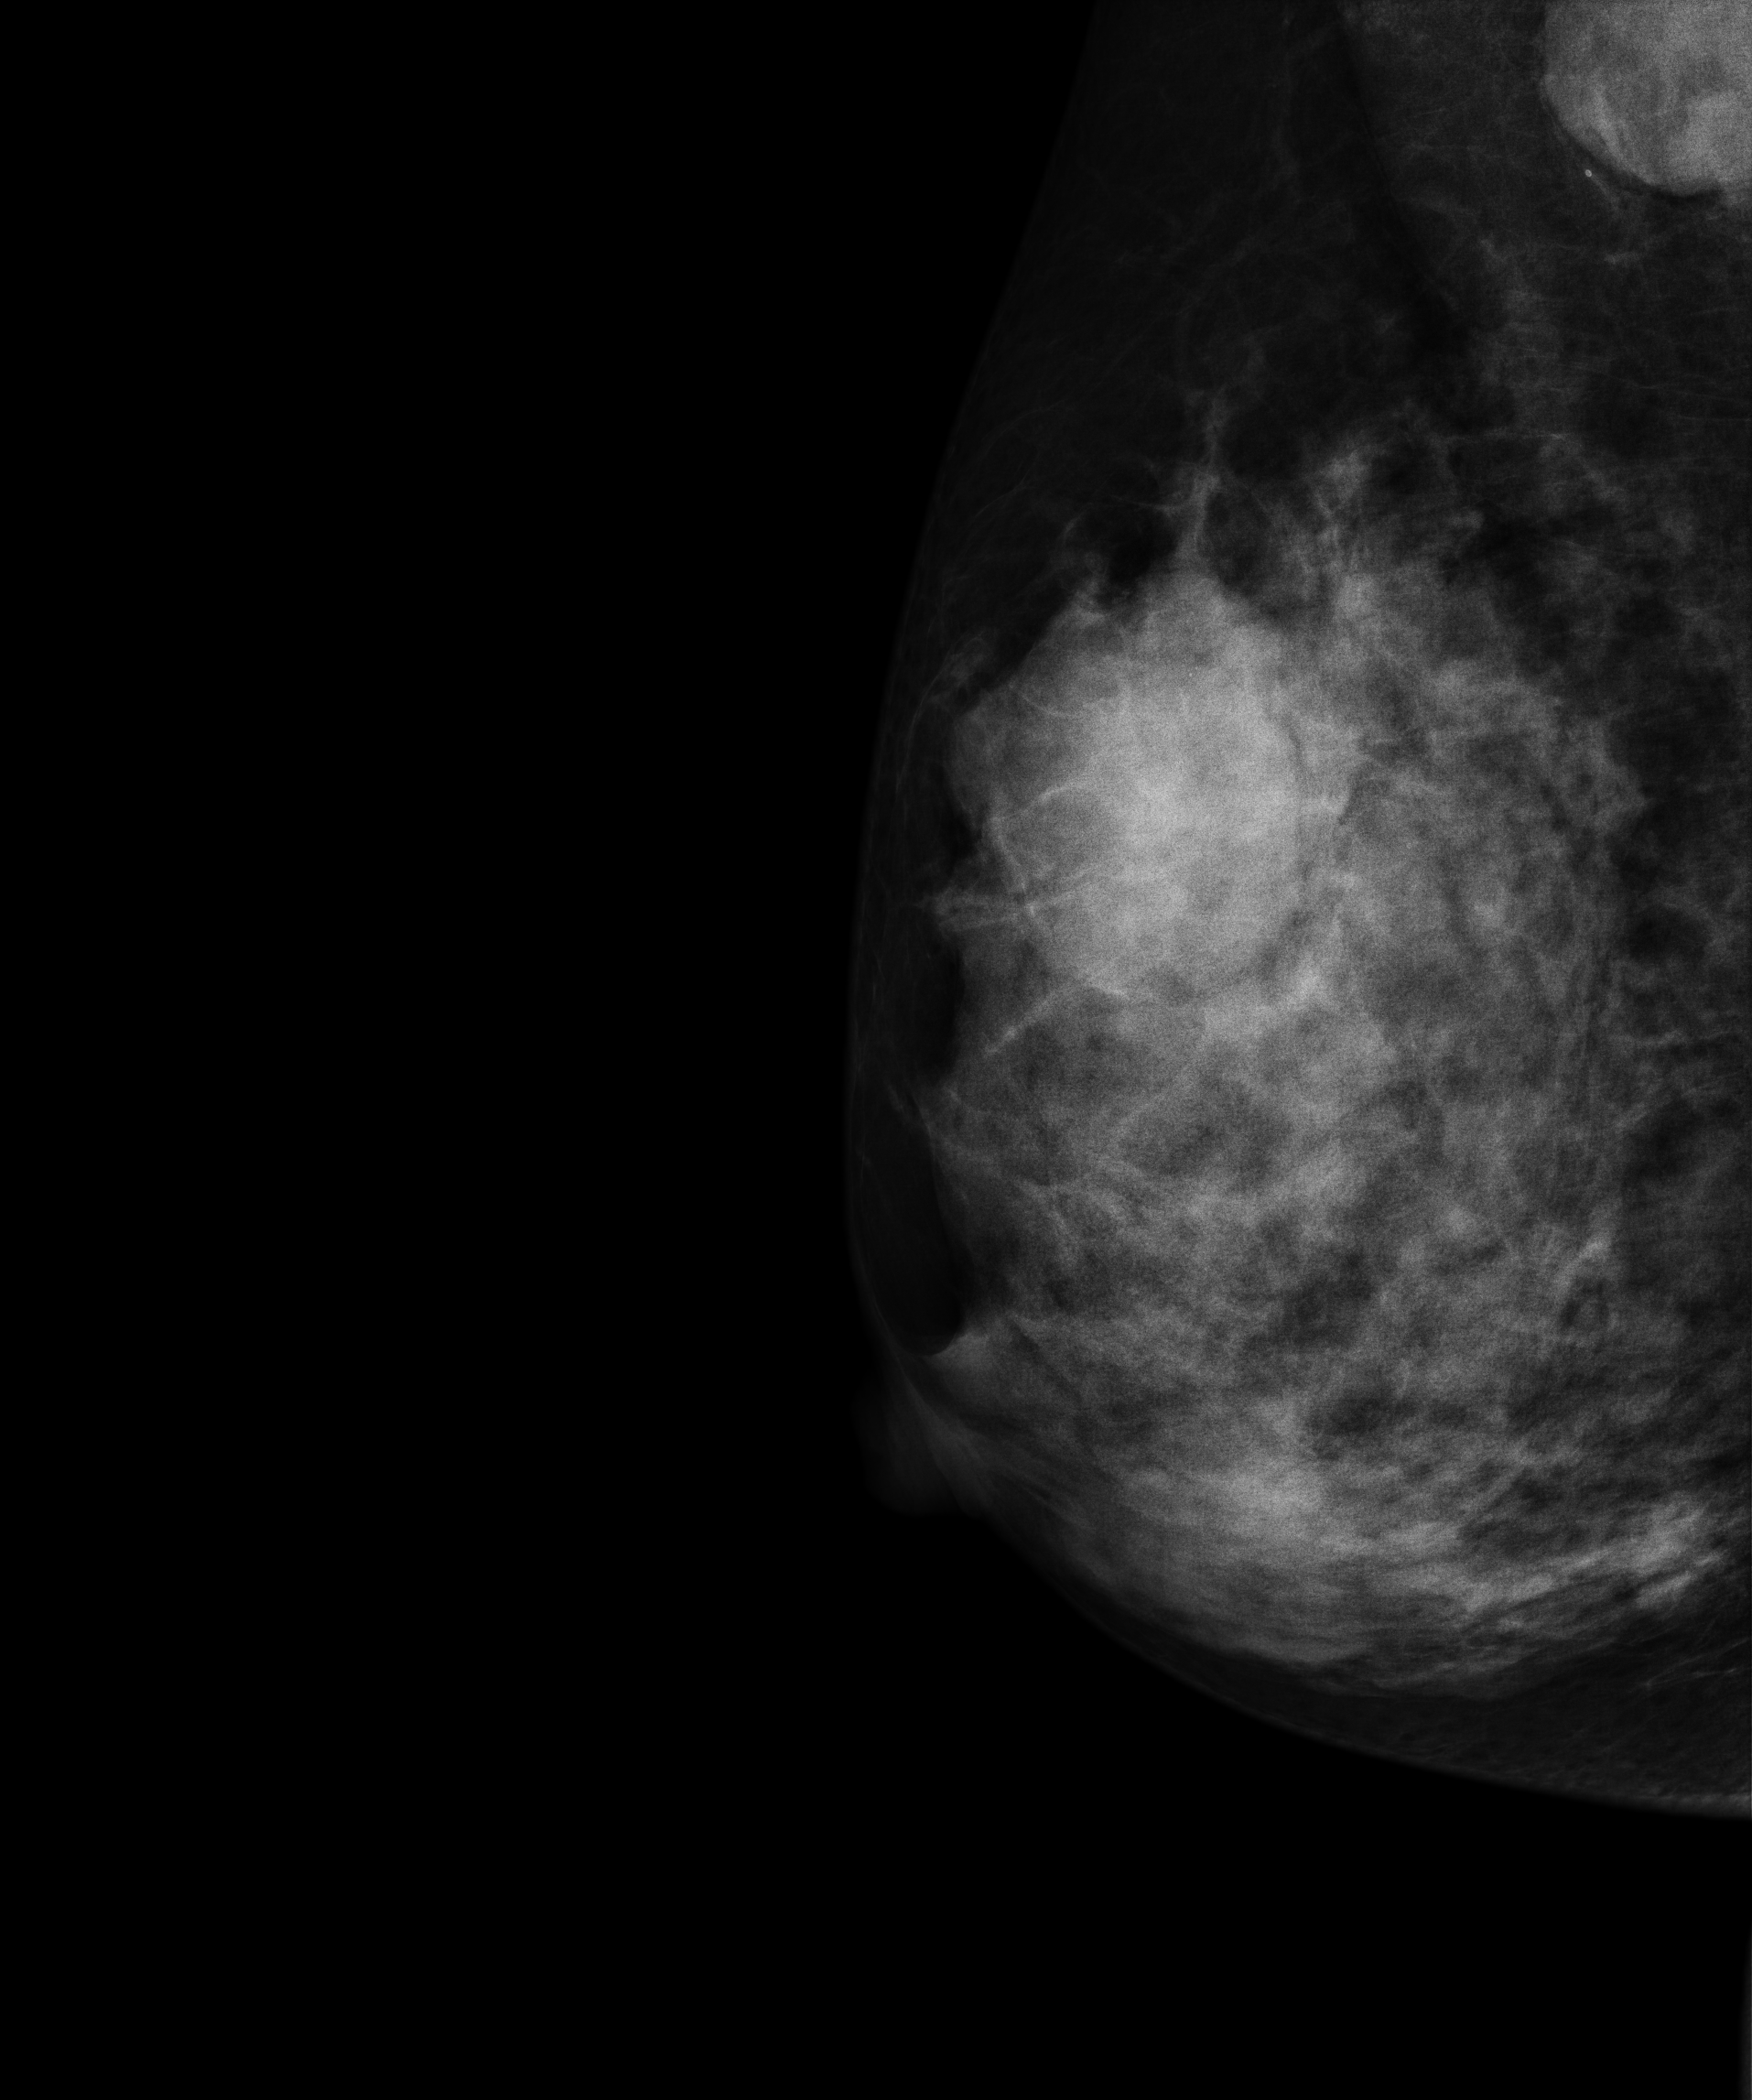
Mammogram — right MLO. 27 y/o patient.
This breast has a mass, histologically confirmed malignant. Molecular subtype: luminal B.